Digital mammography. Left breast, cranio-caudal projection. 35 y/o patient.
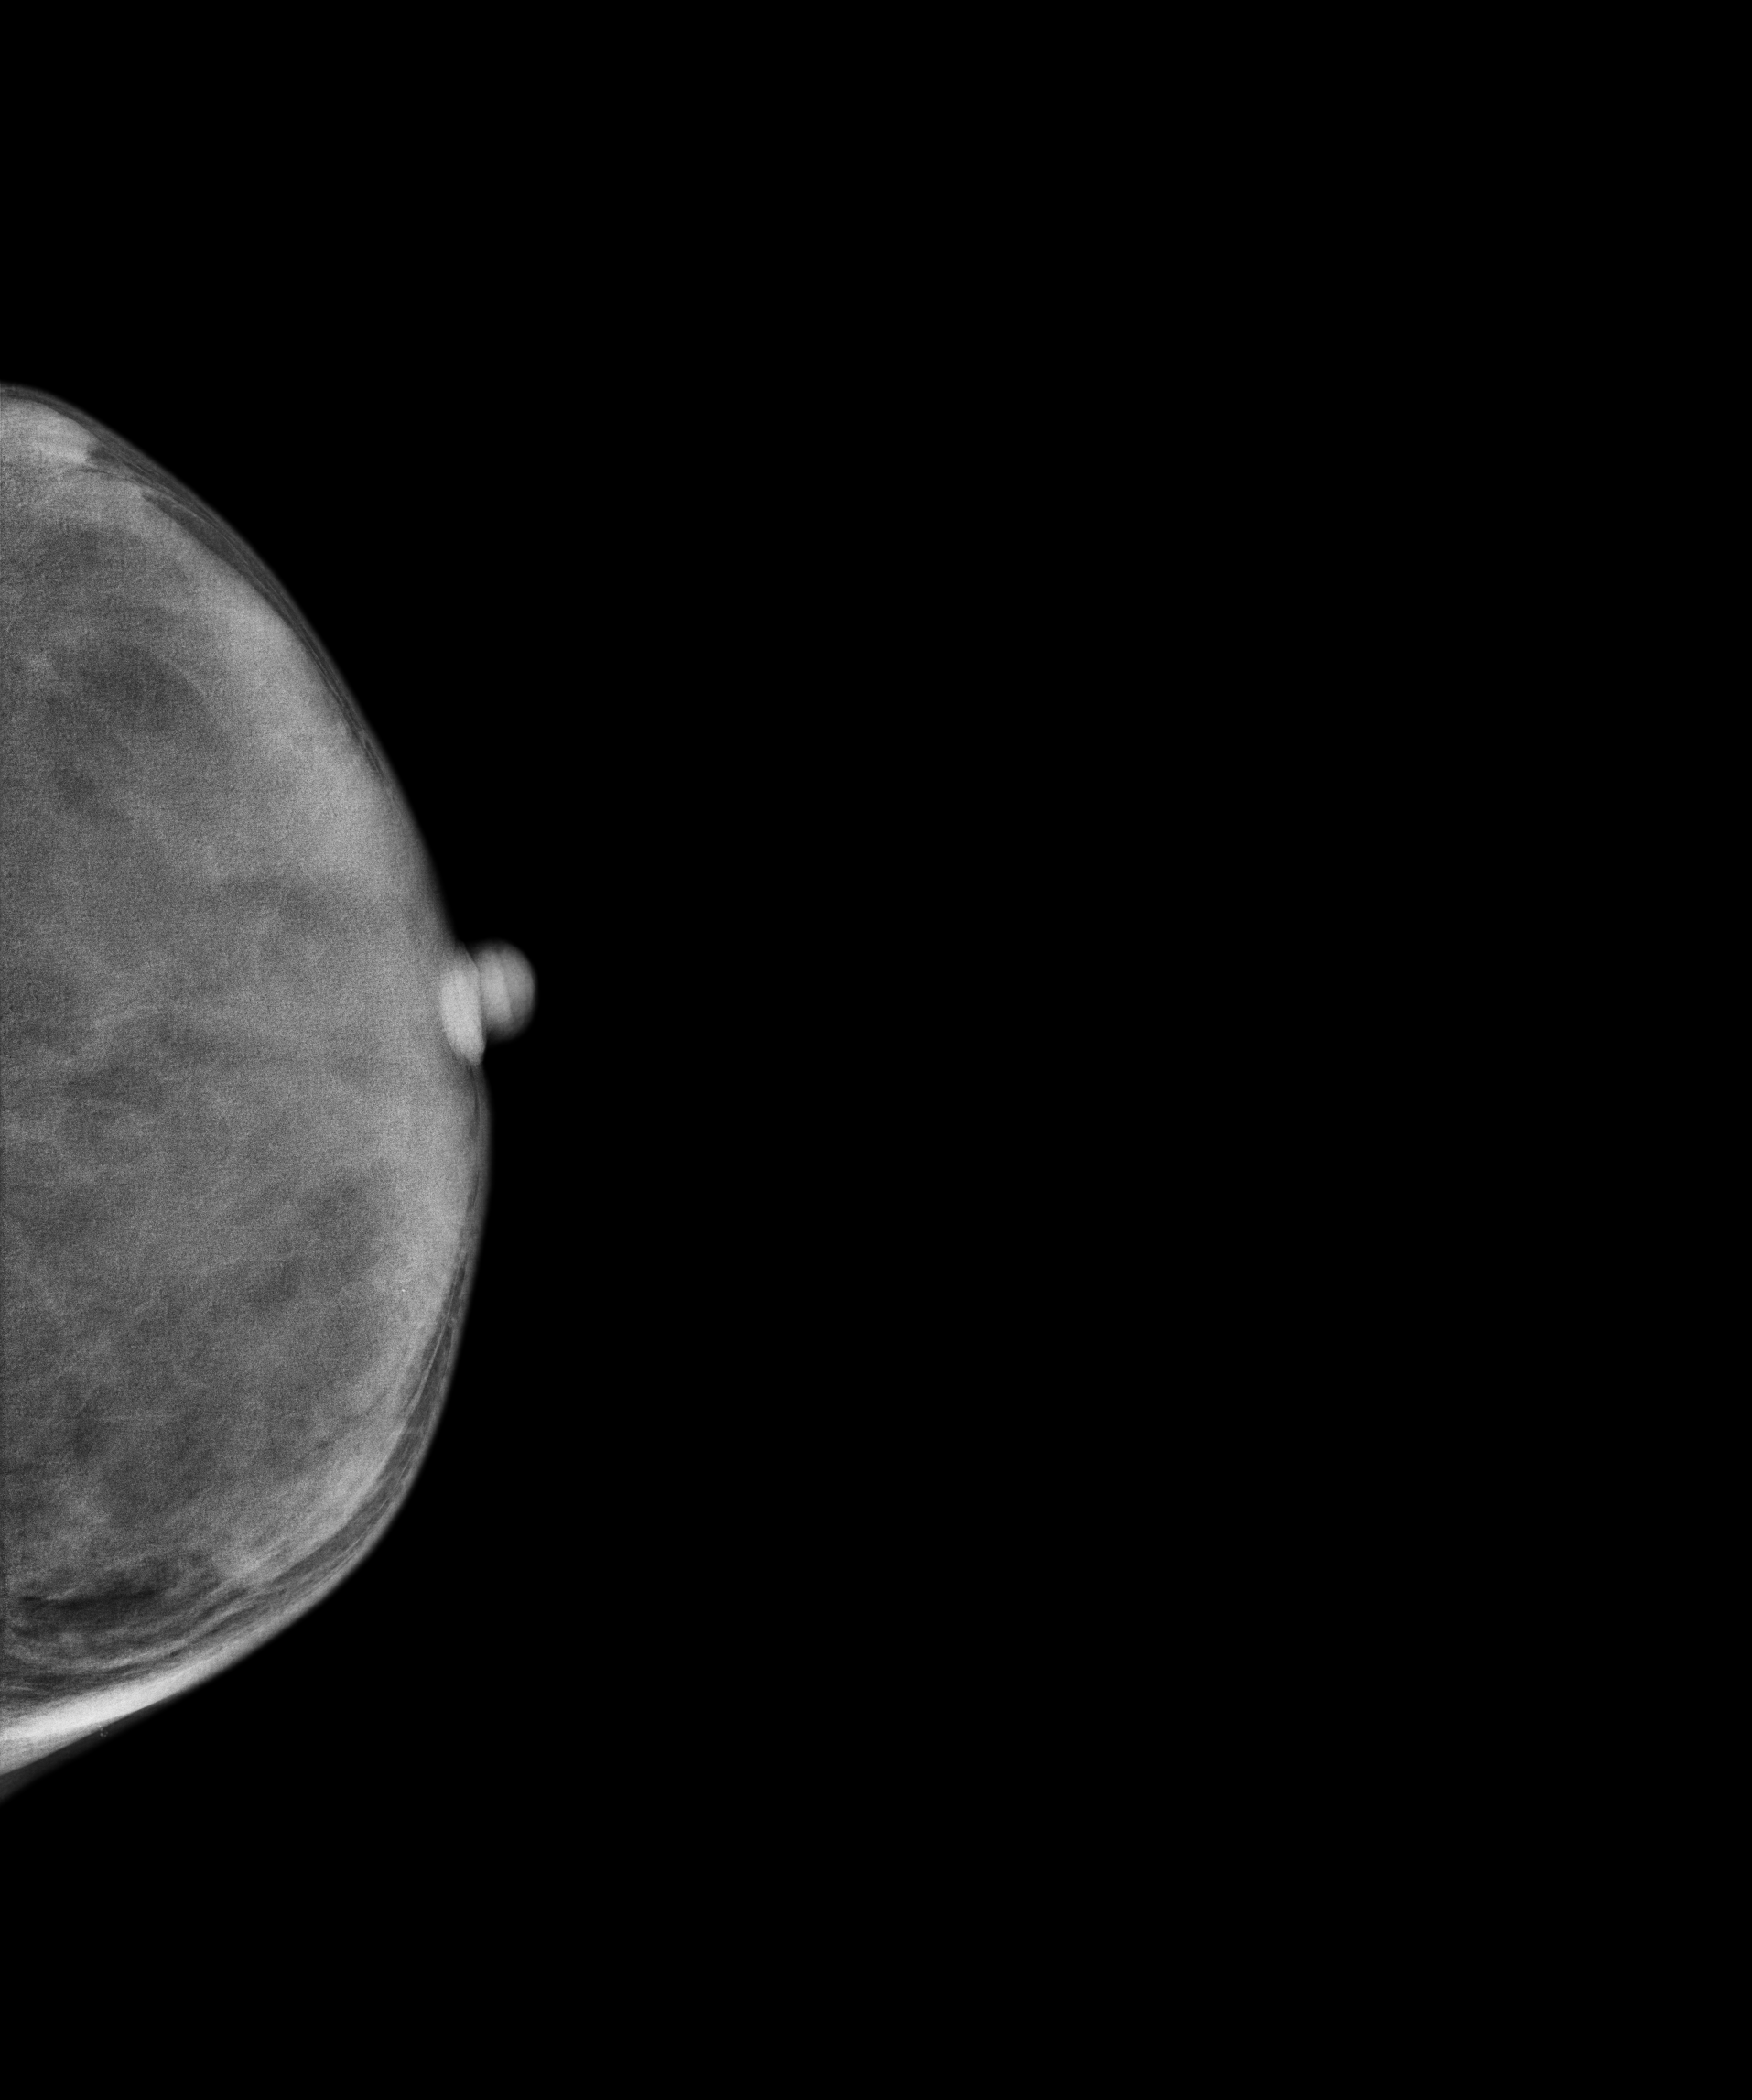
Contralateral breast — no documented abnormality on this side.